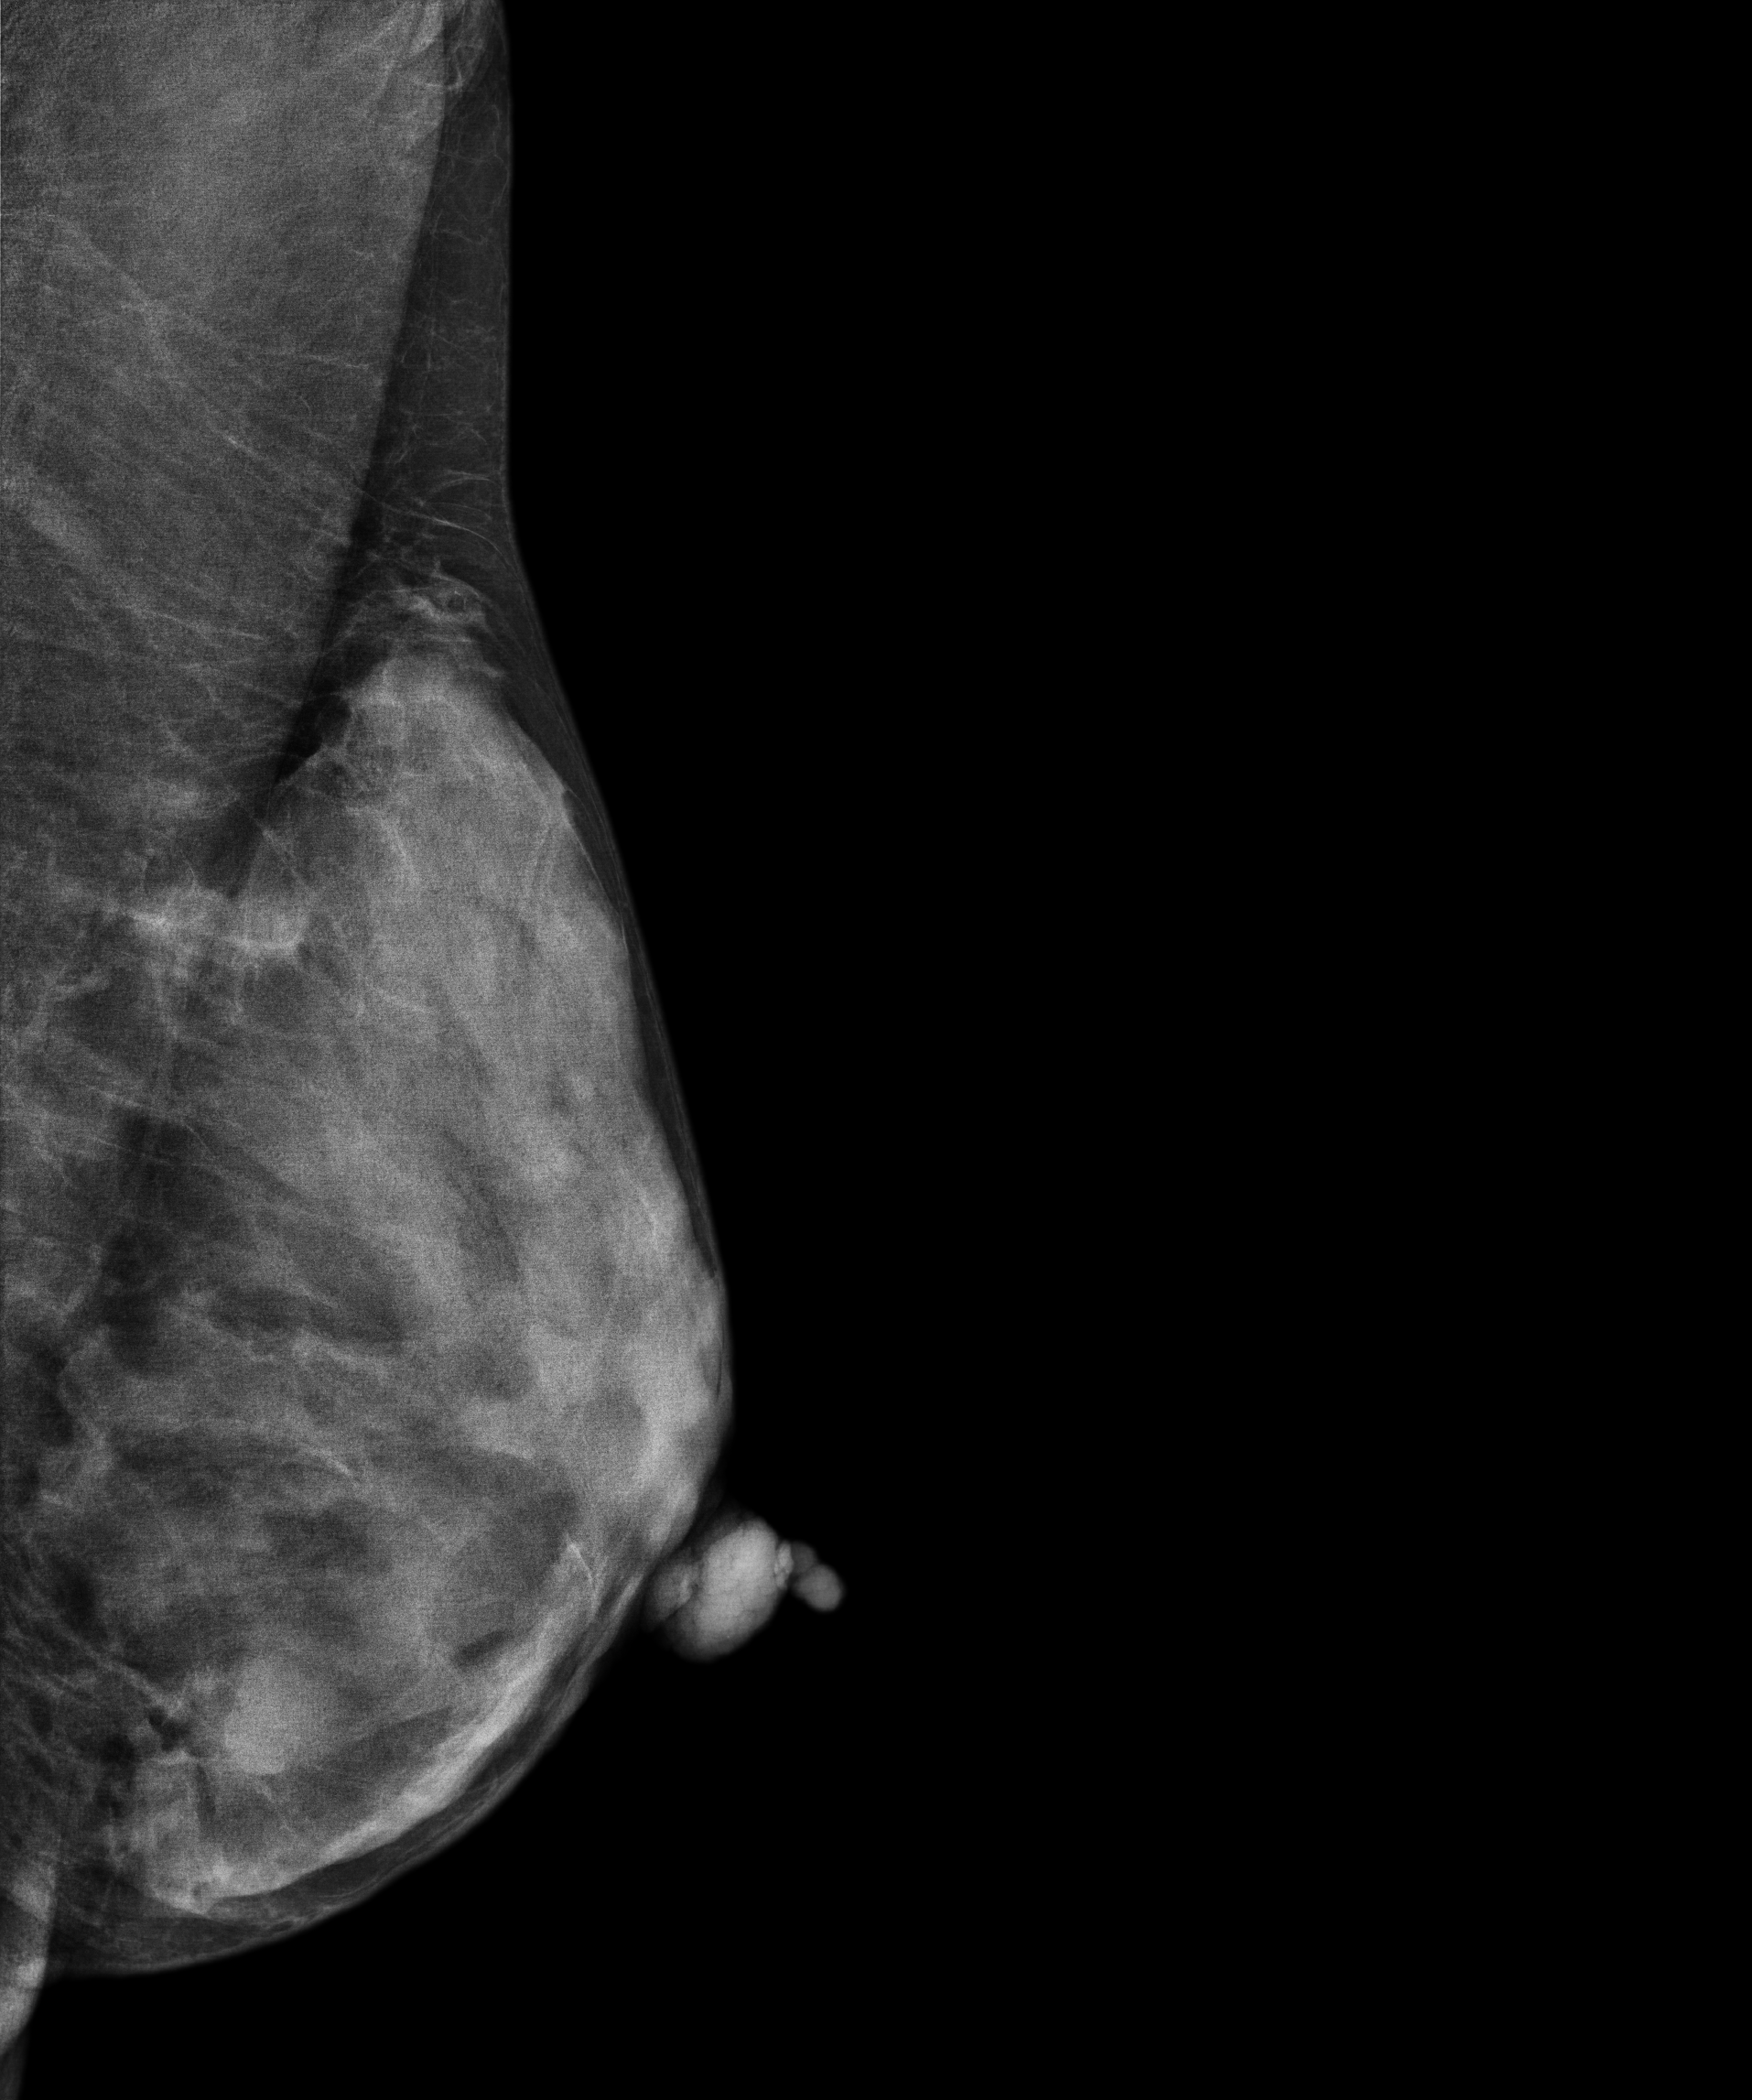
Mammogram — left MLO. 50-year-old patient.
This breast has a mass, biopsy-proven malignant. Molecular subtype: luminal A.